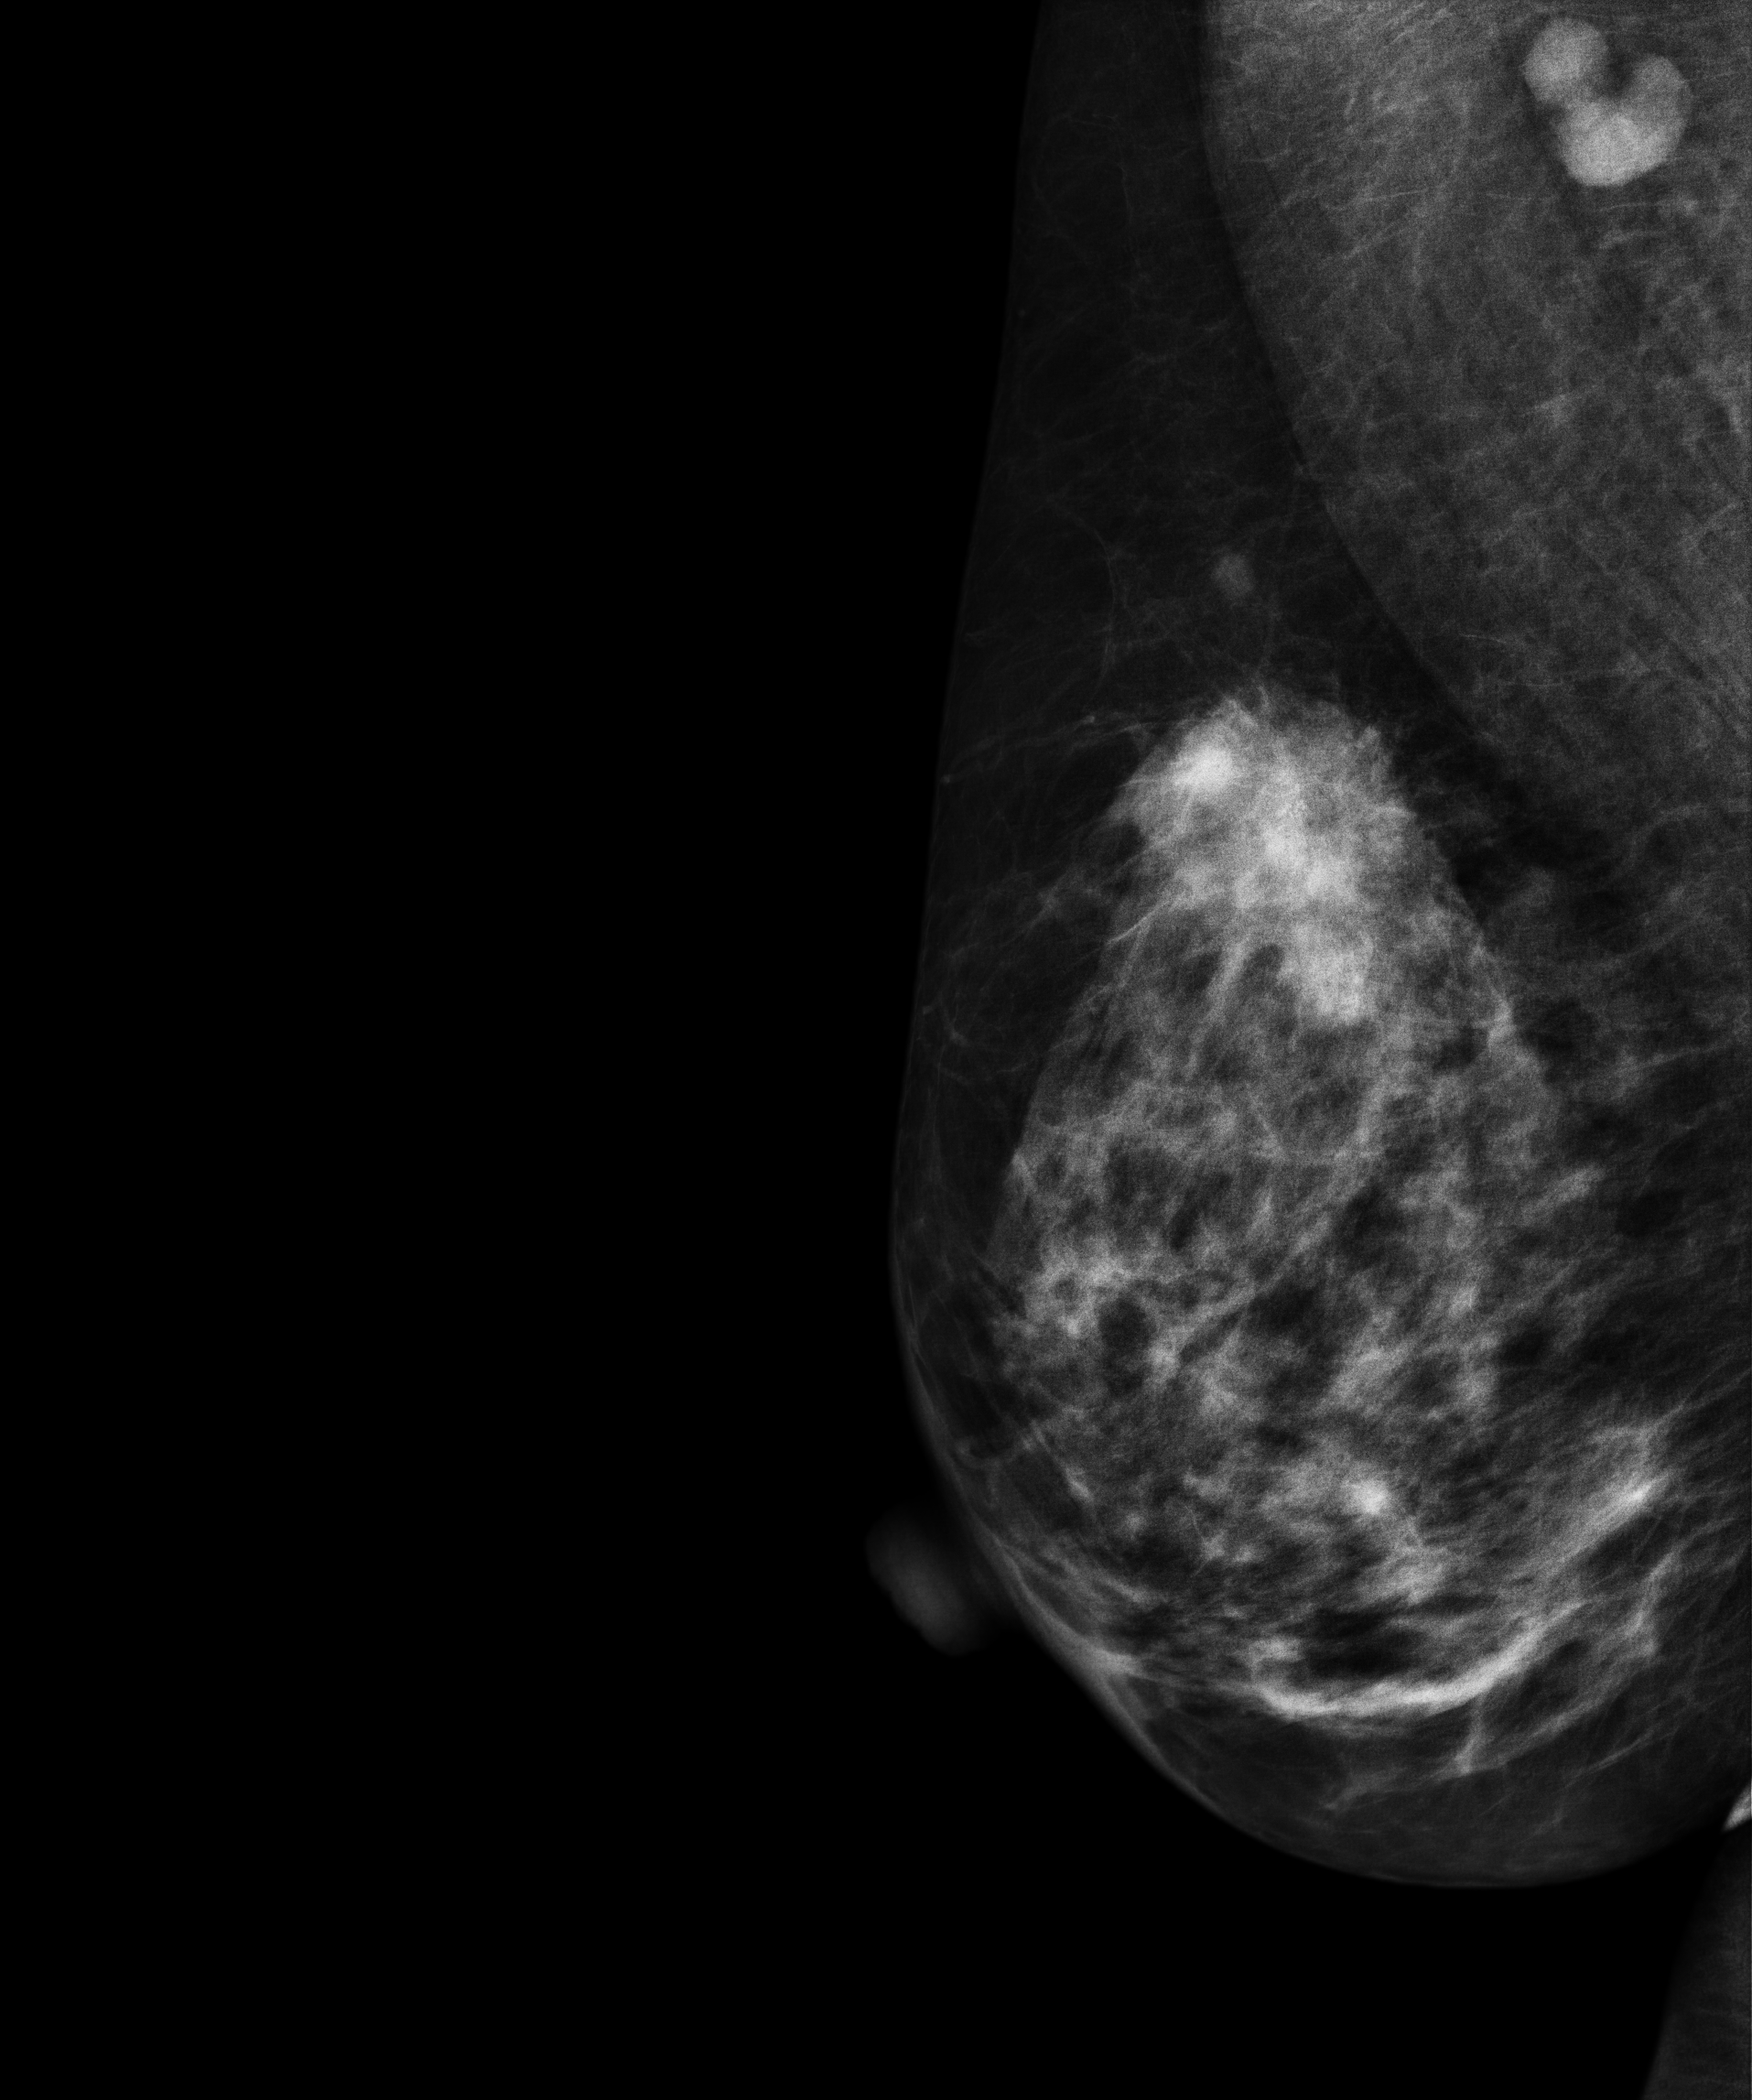
Medio-lateral oblique mammogram of the right breast. 50 y/o patient.
This breast has a mass, pathology-confirmed malignant.